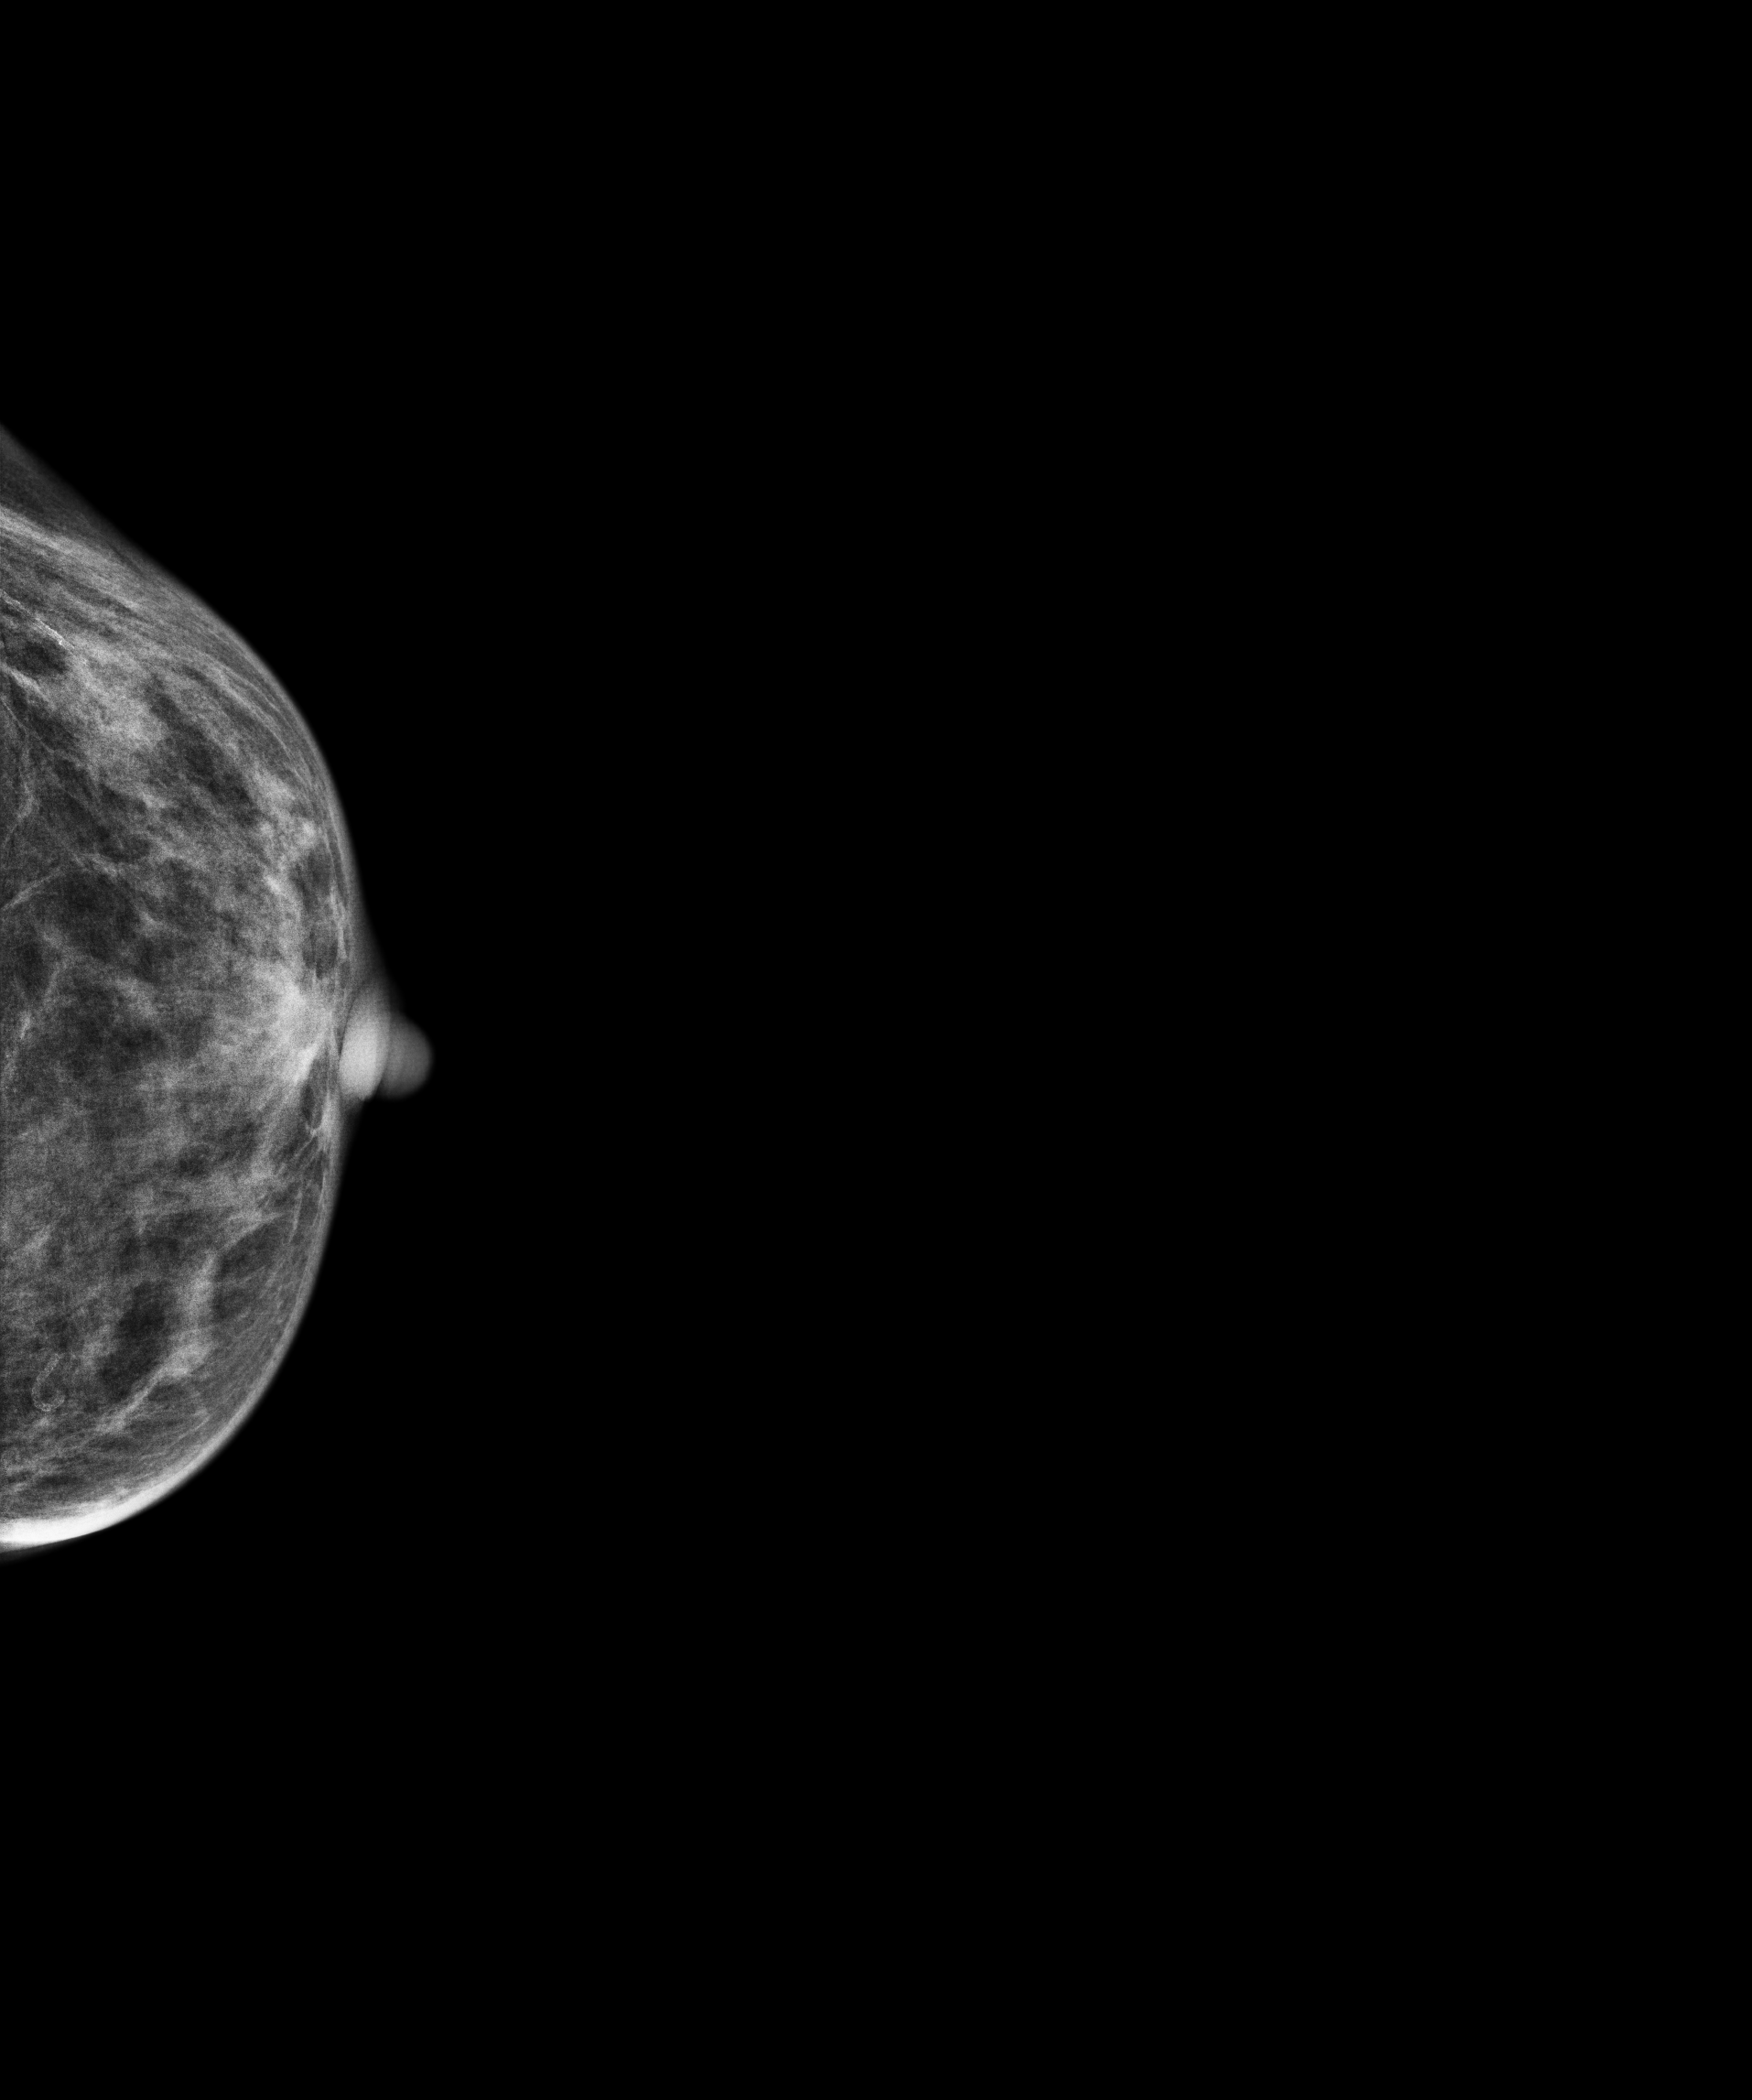
Mammogram — left CC. 70 y/o patient.
This breast has a mass, pathology-confirmed malignant.